Mammogram, right breast, medio-lateral oblique view. 42-year-old patient.
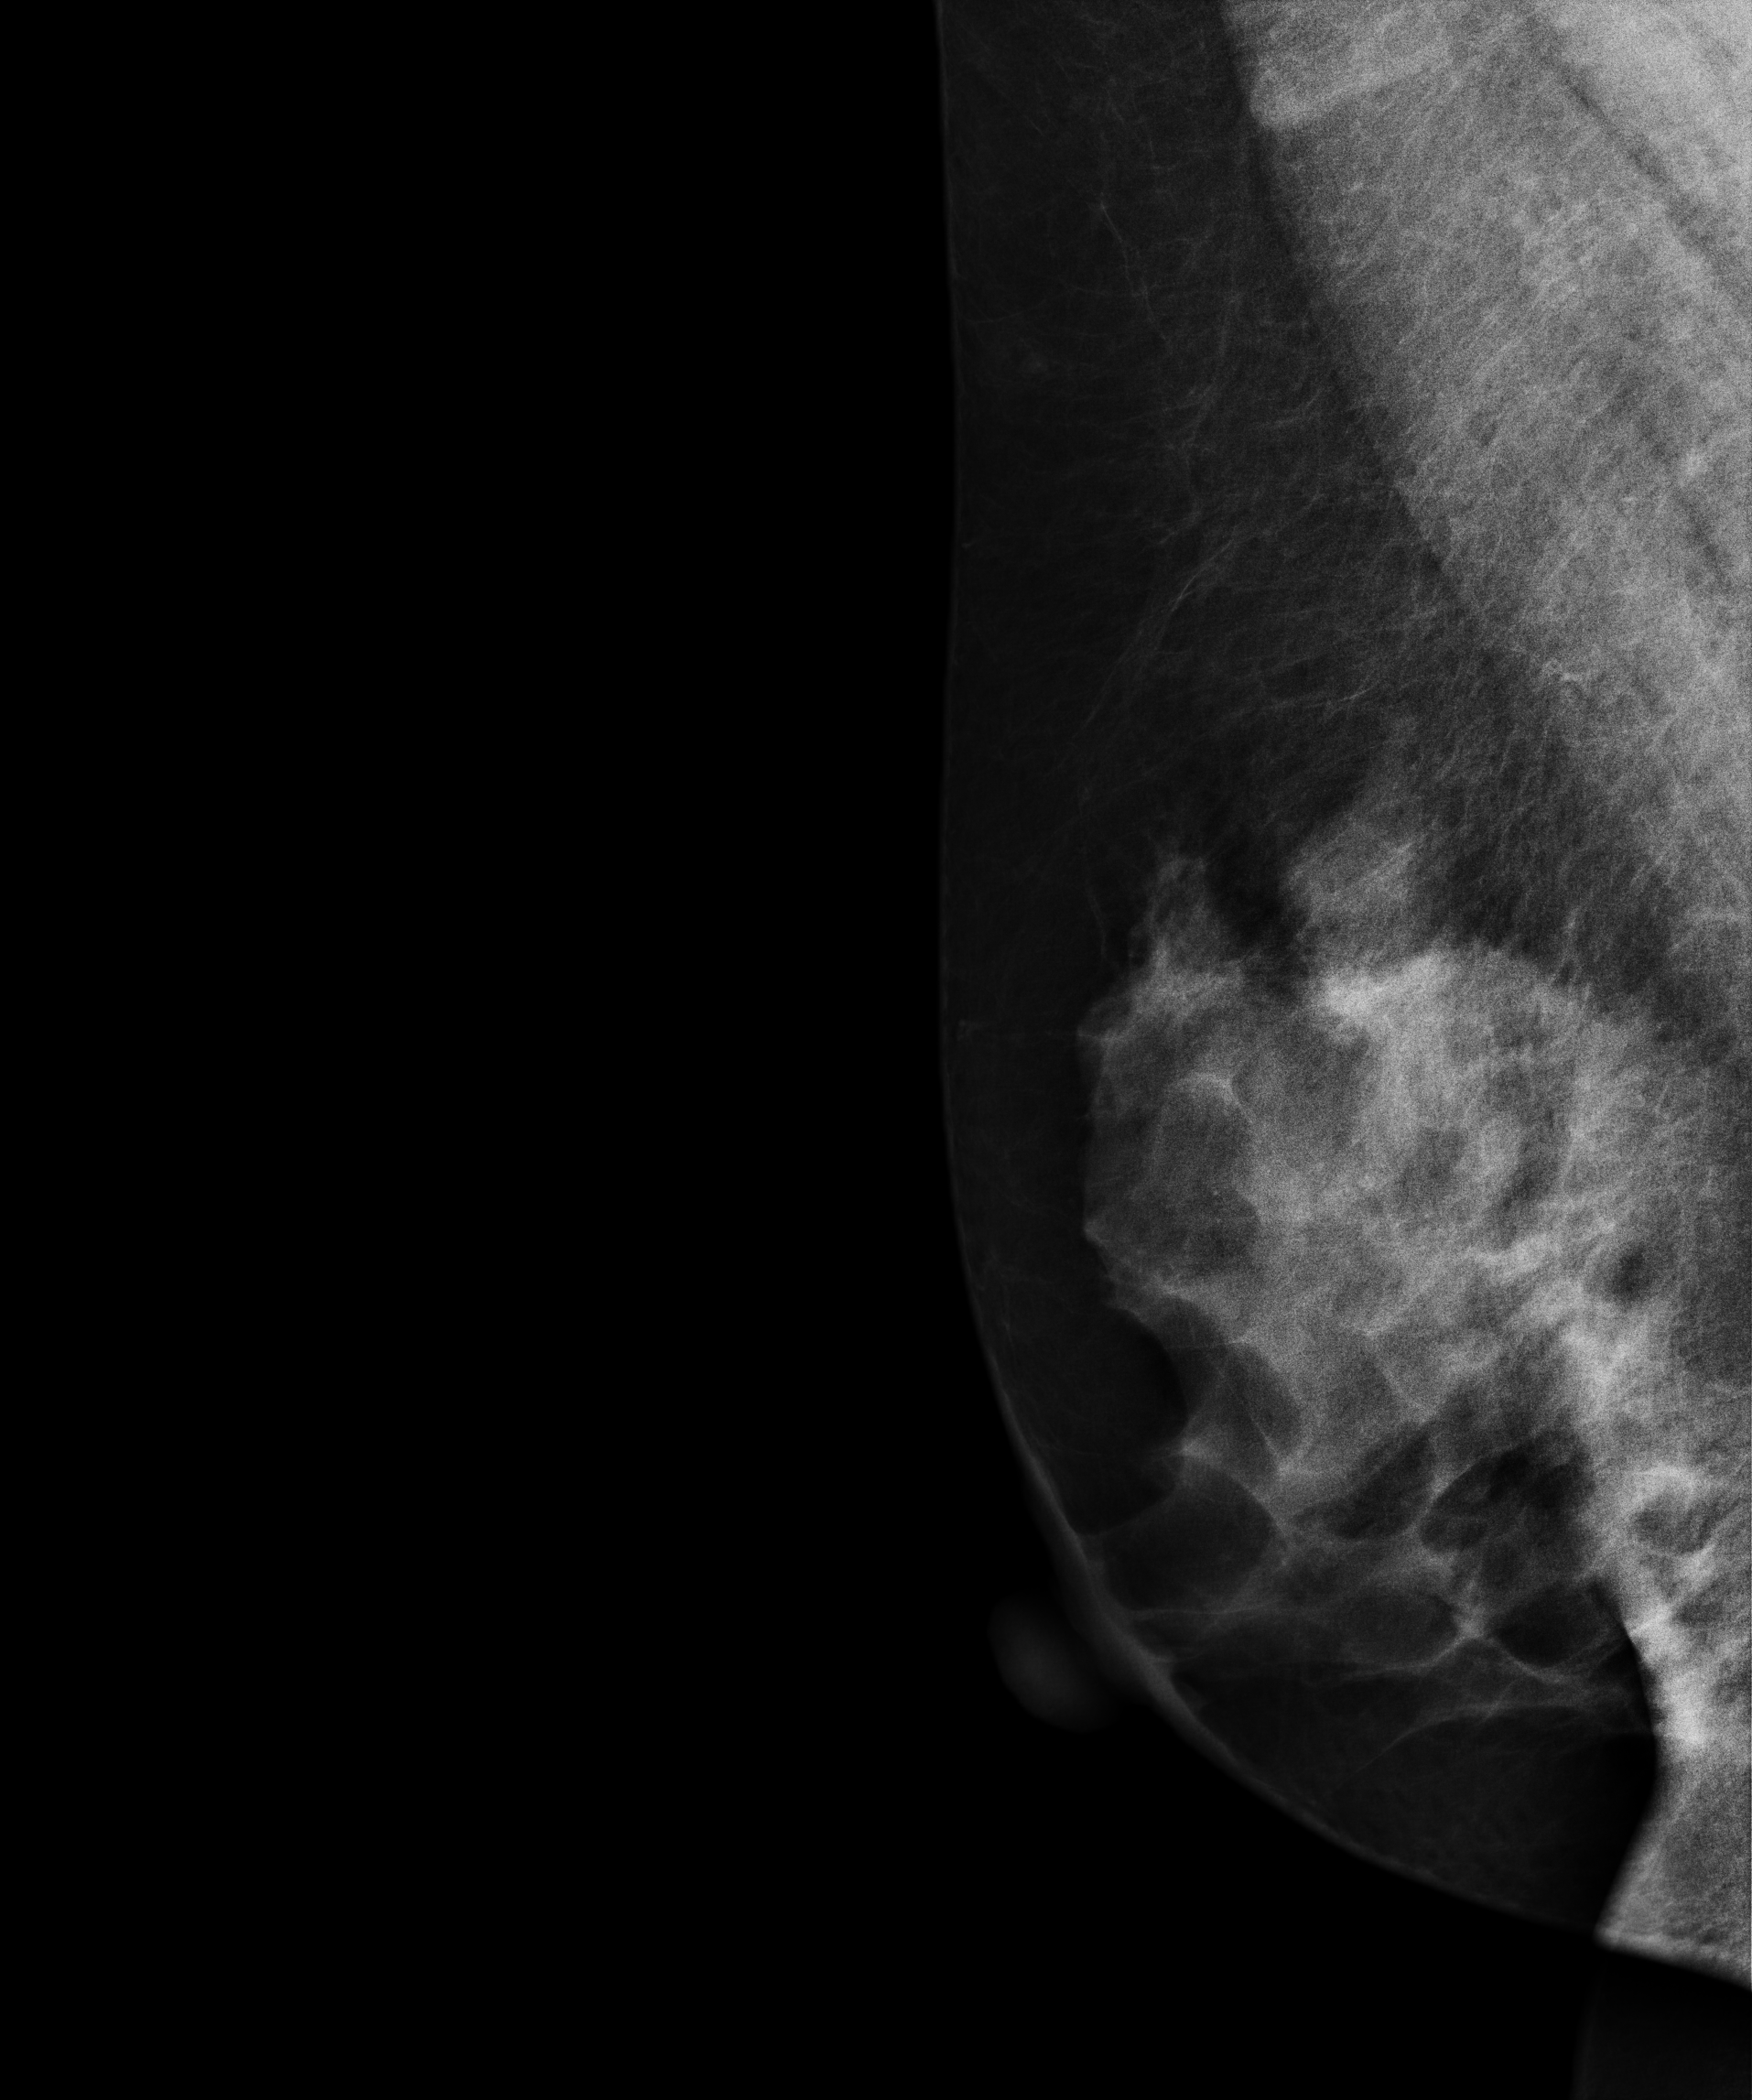
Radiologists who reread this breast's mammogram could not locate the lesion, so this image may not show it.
This breast has a mass, biopsy-confirmed malignant. Molecular subtype: luminal B.